Mammogram, left breast, MLO view. 34-year-old patient.
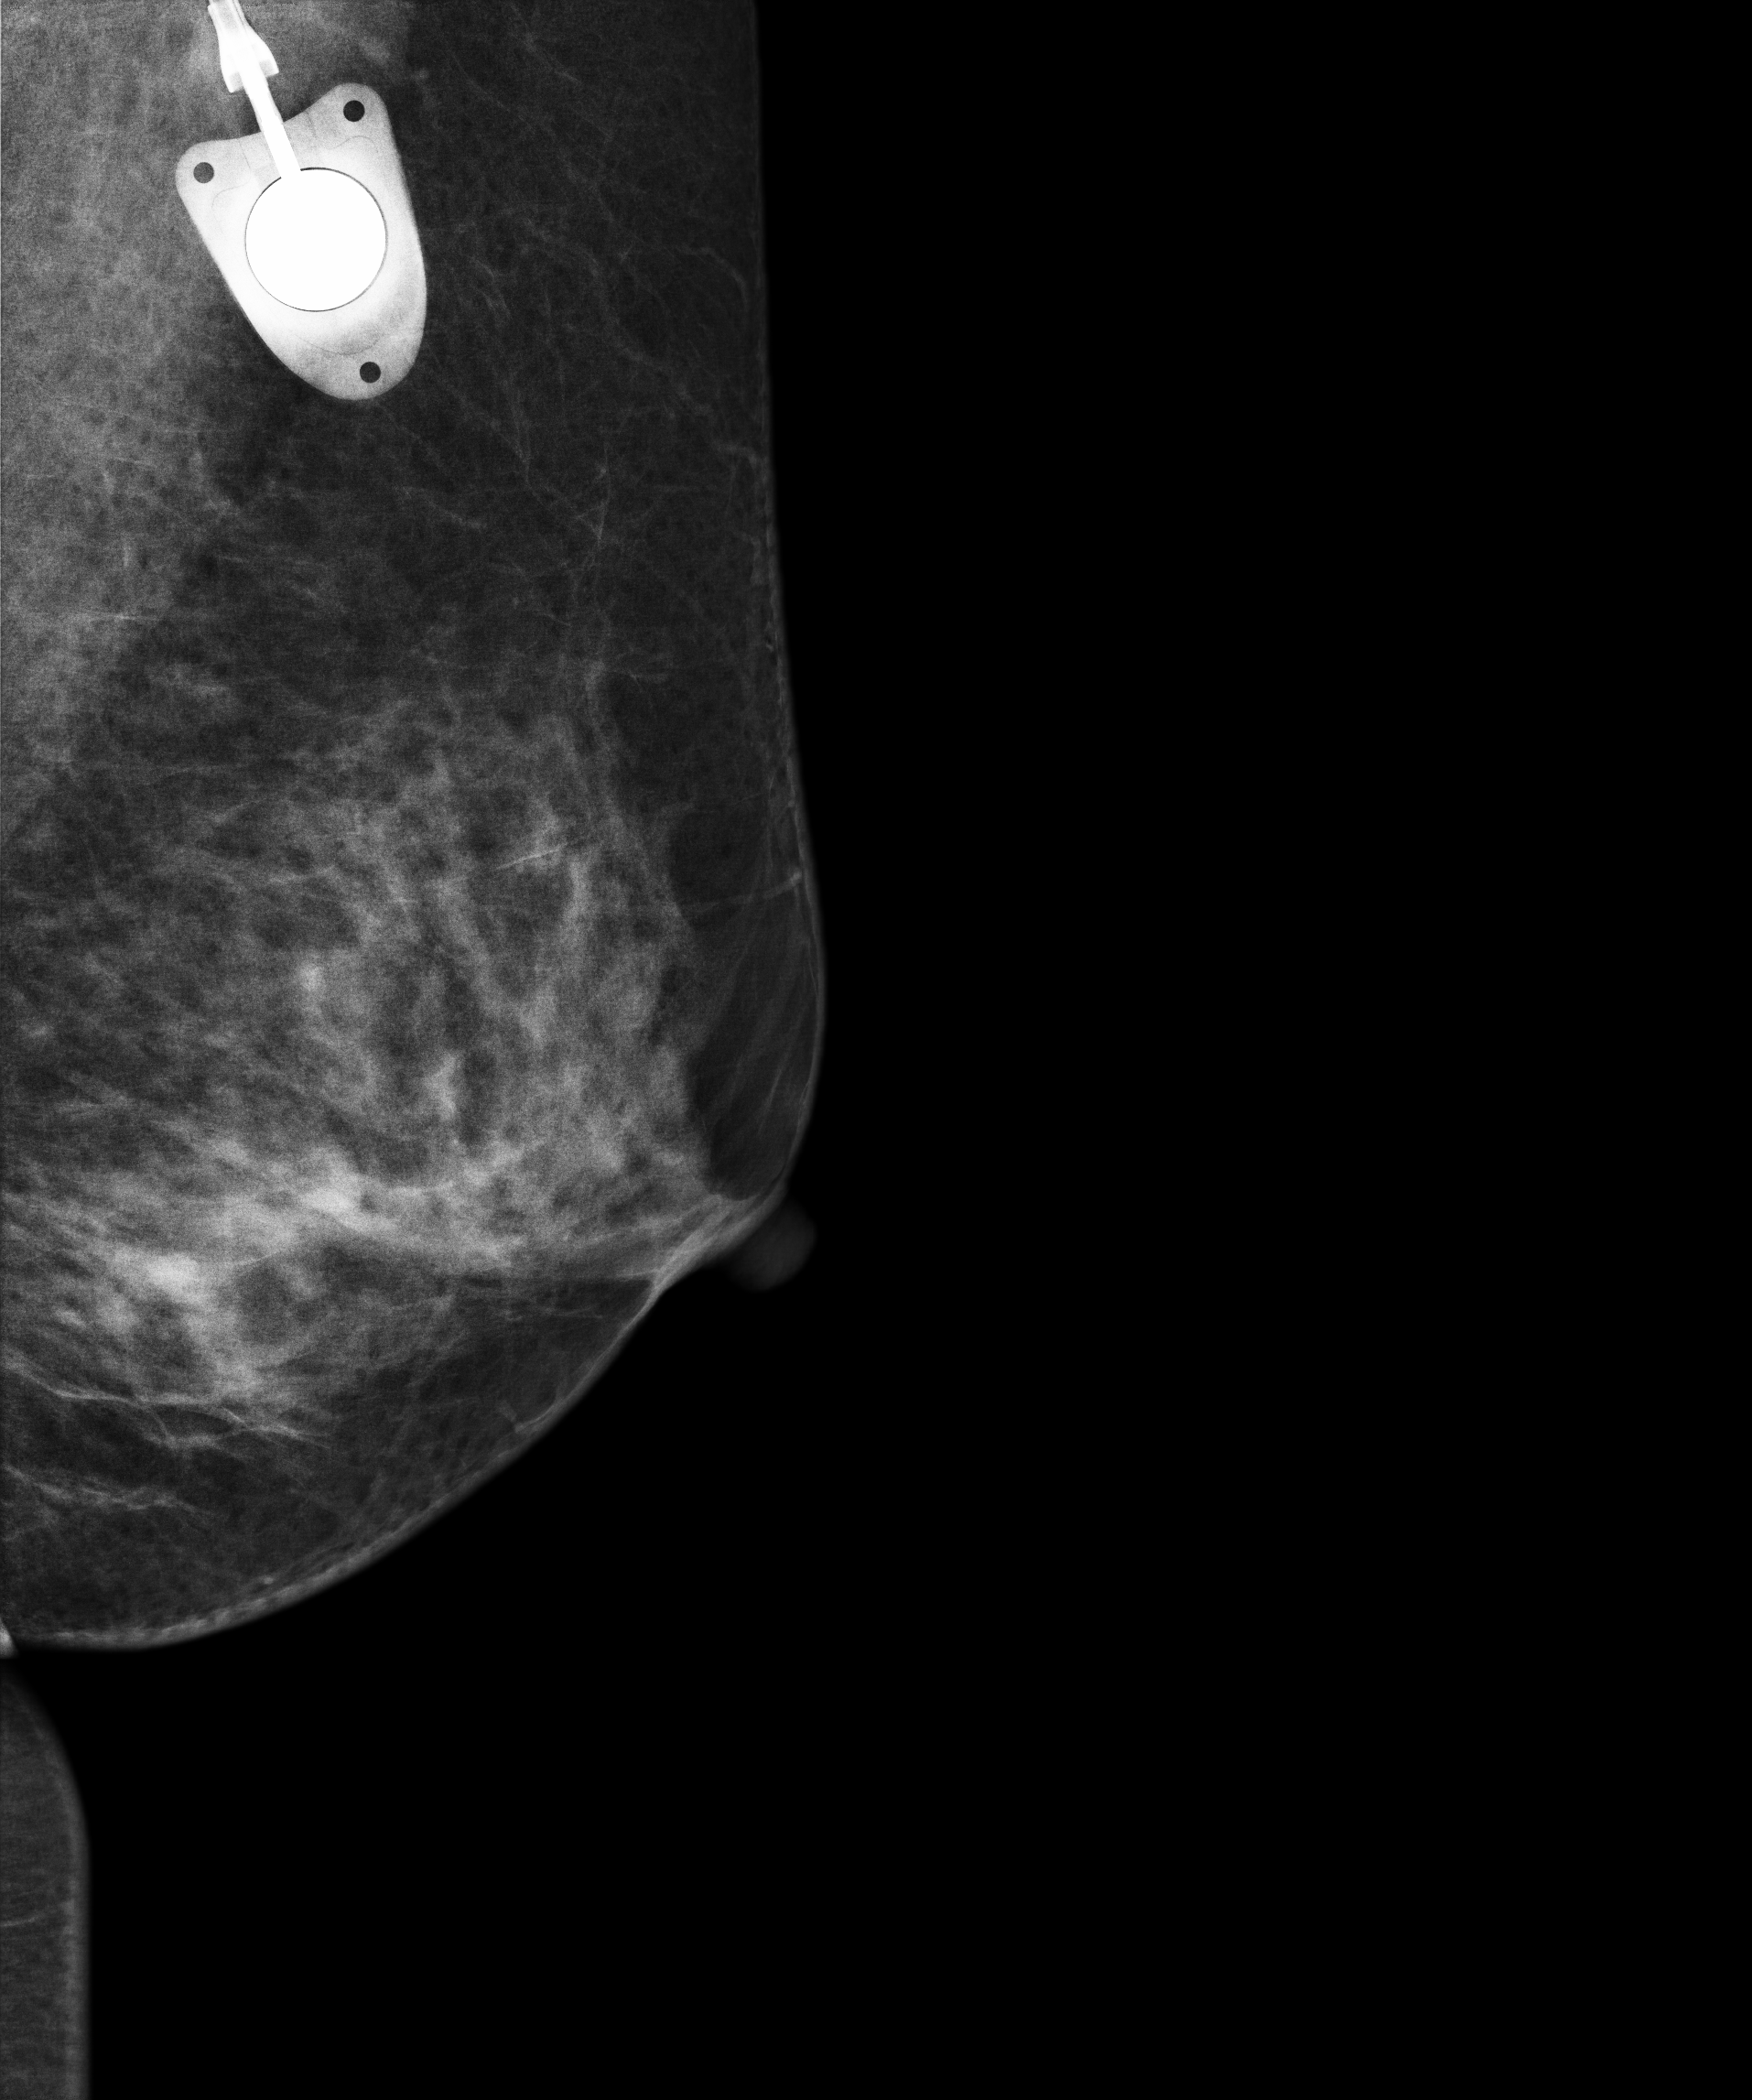
Contralateral breast — no documented abnormality on this side.